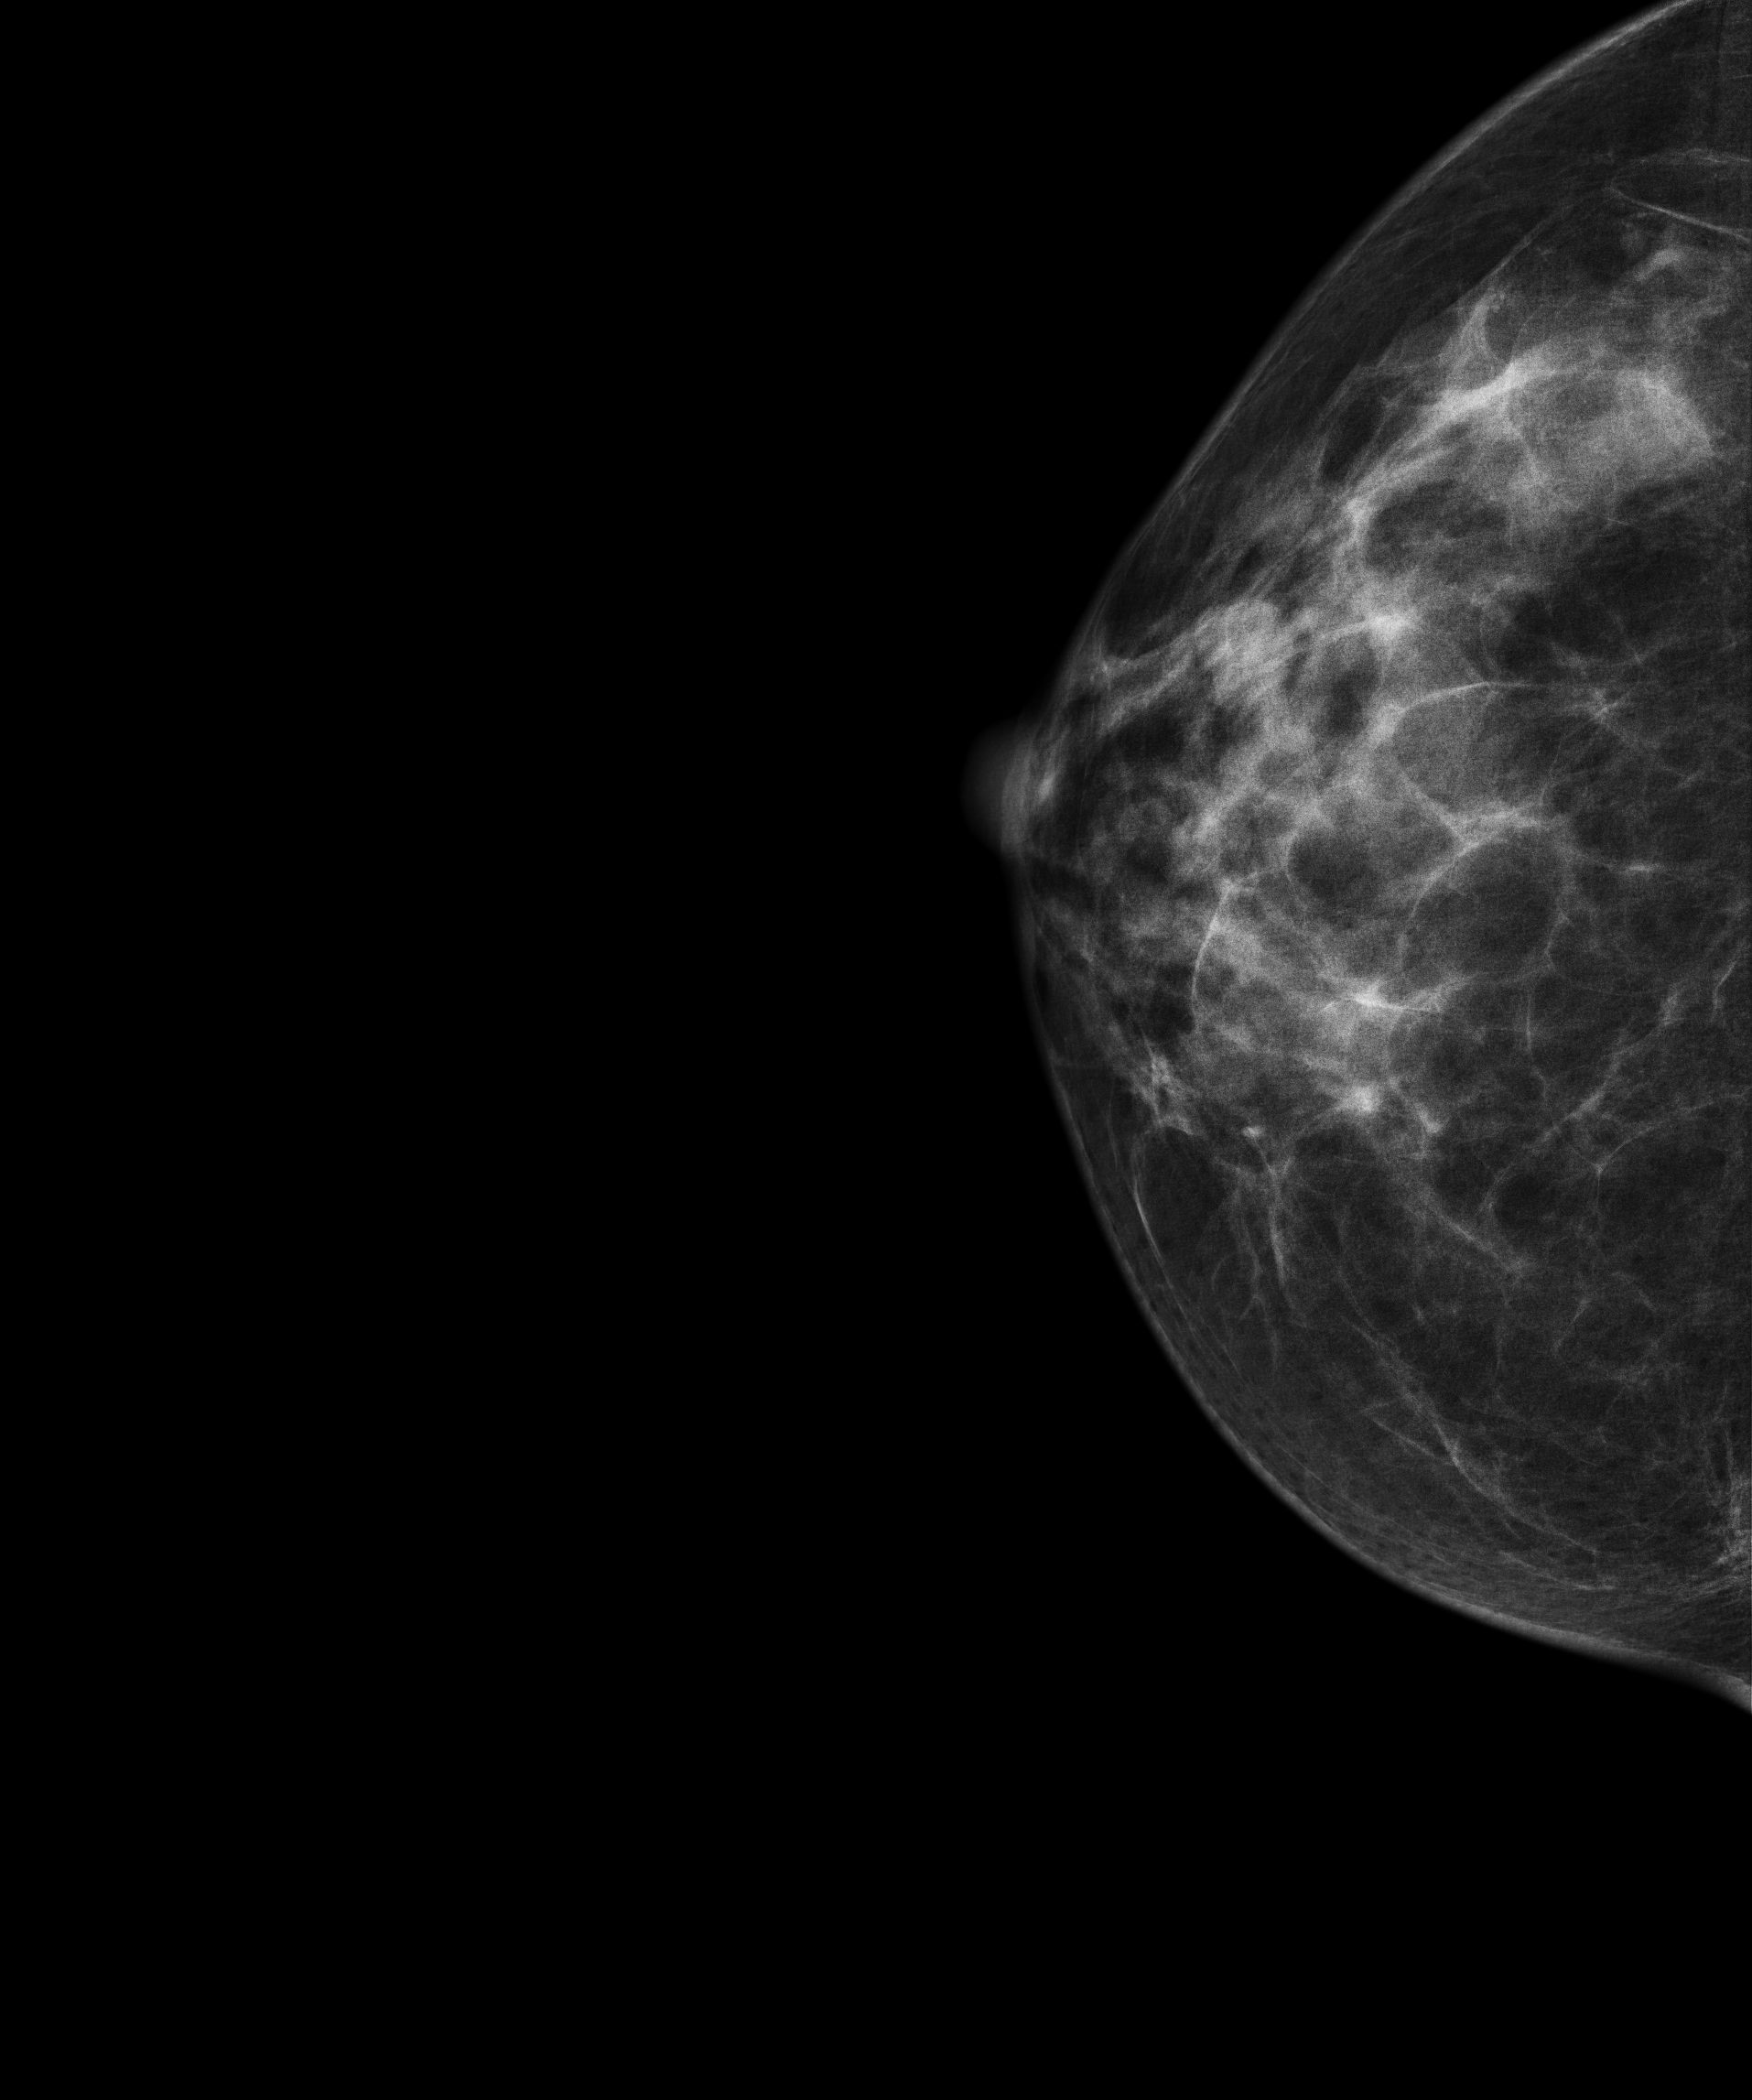
Digital mammography. Right breast, cranio-caudal projection. Patient age 46.
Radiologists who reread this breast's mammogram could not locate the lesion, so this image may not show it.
This breast has a mass, biopsy-proven benign.